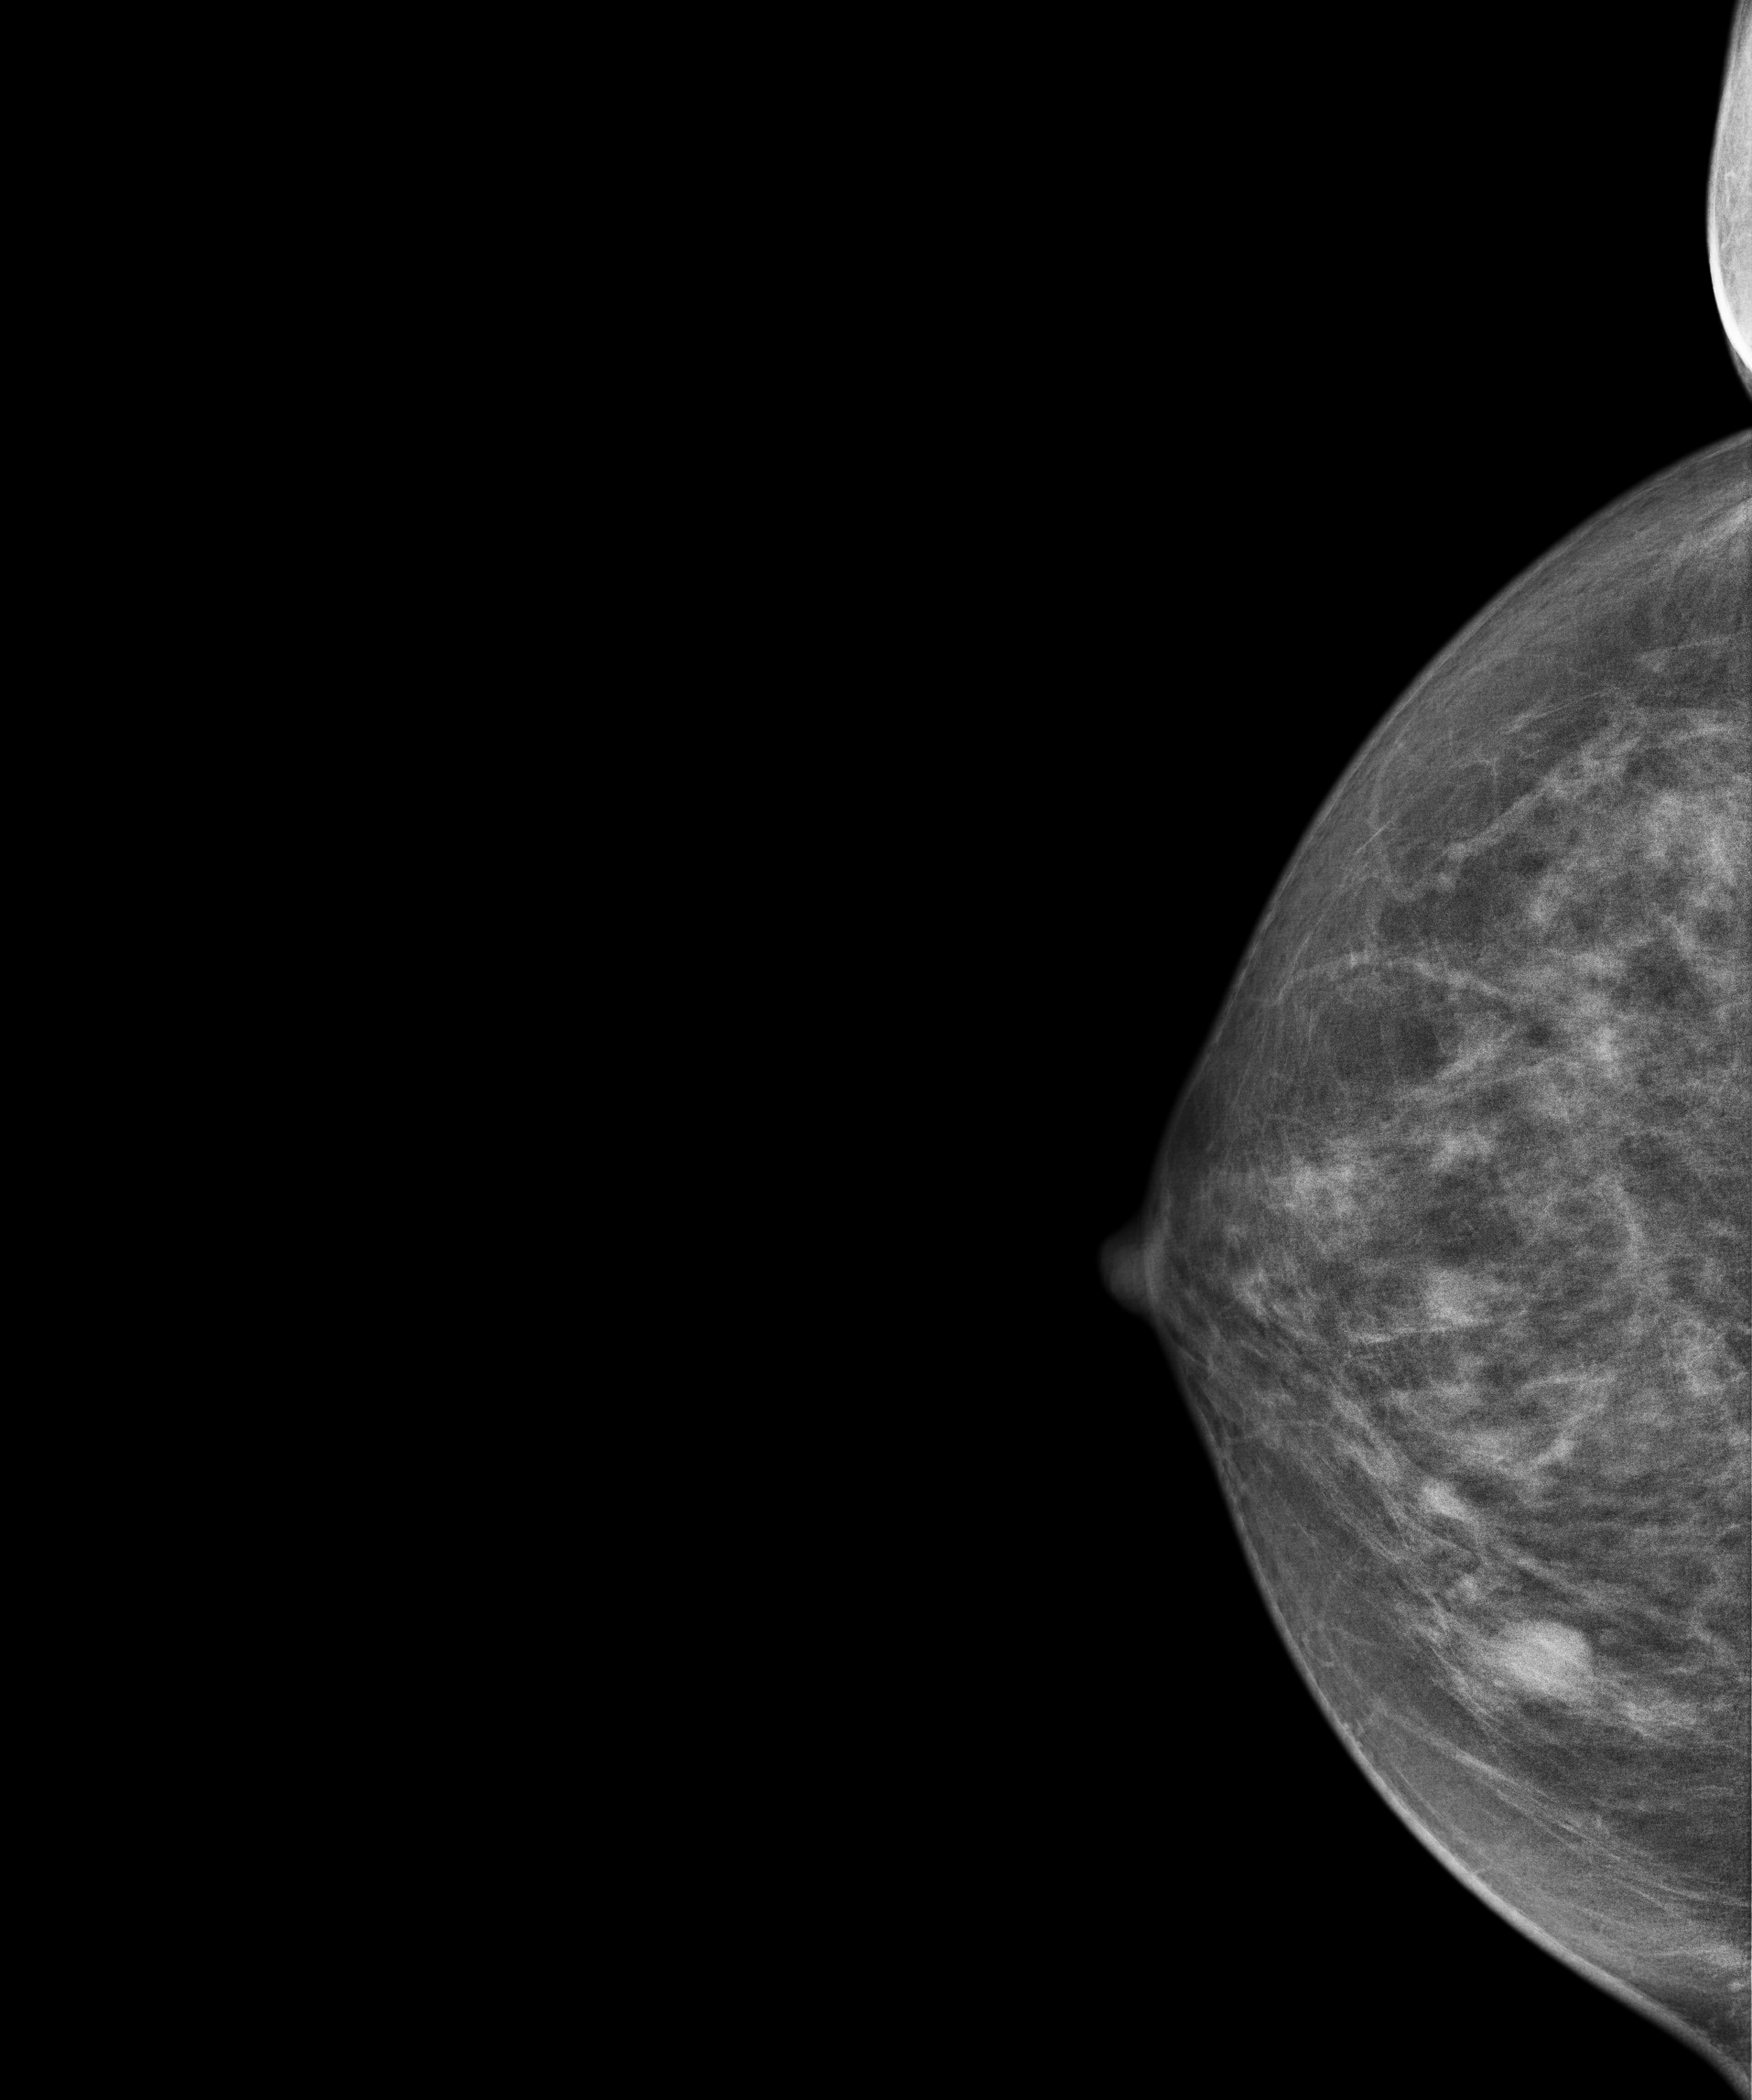
CC mammogram of the right breast. 54 y/o patient.
This breast has a mass, biopsy-proven benign.